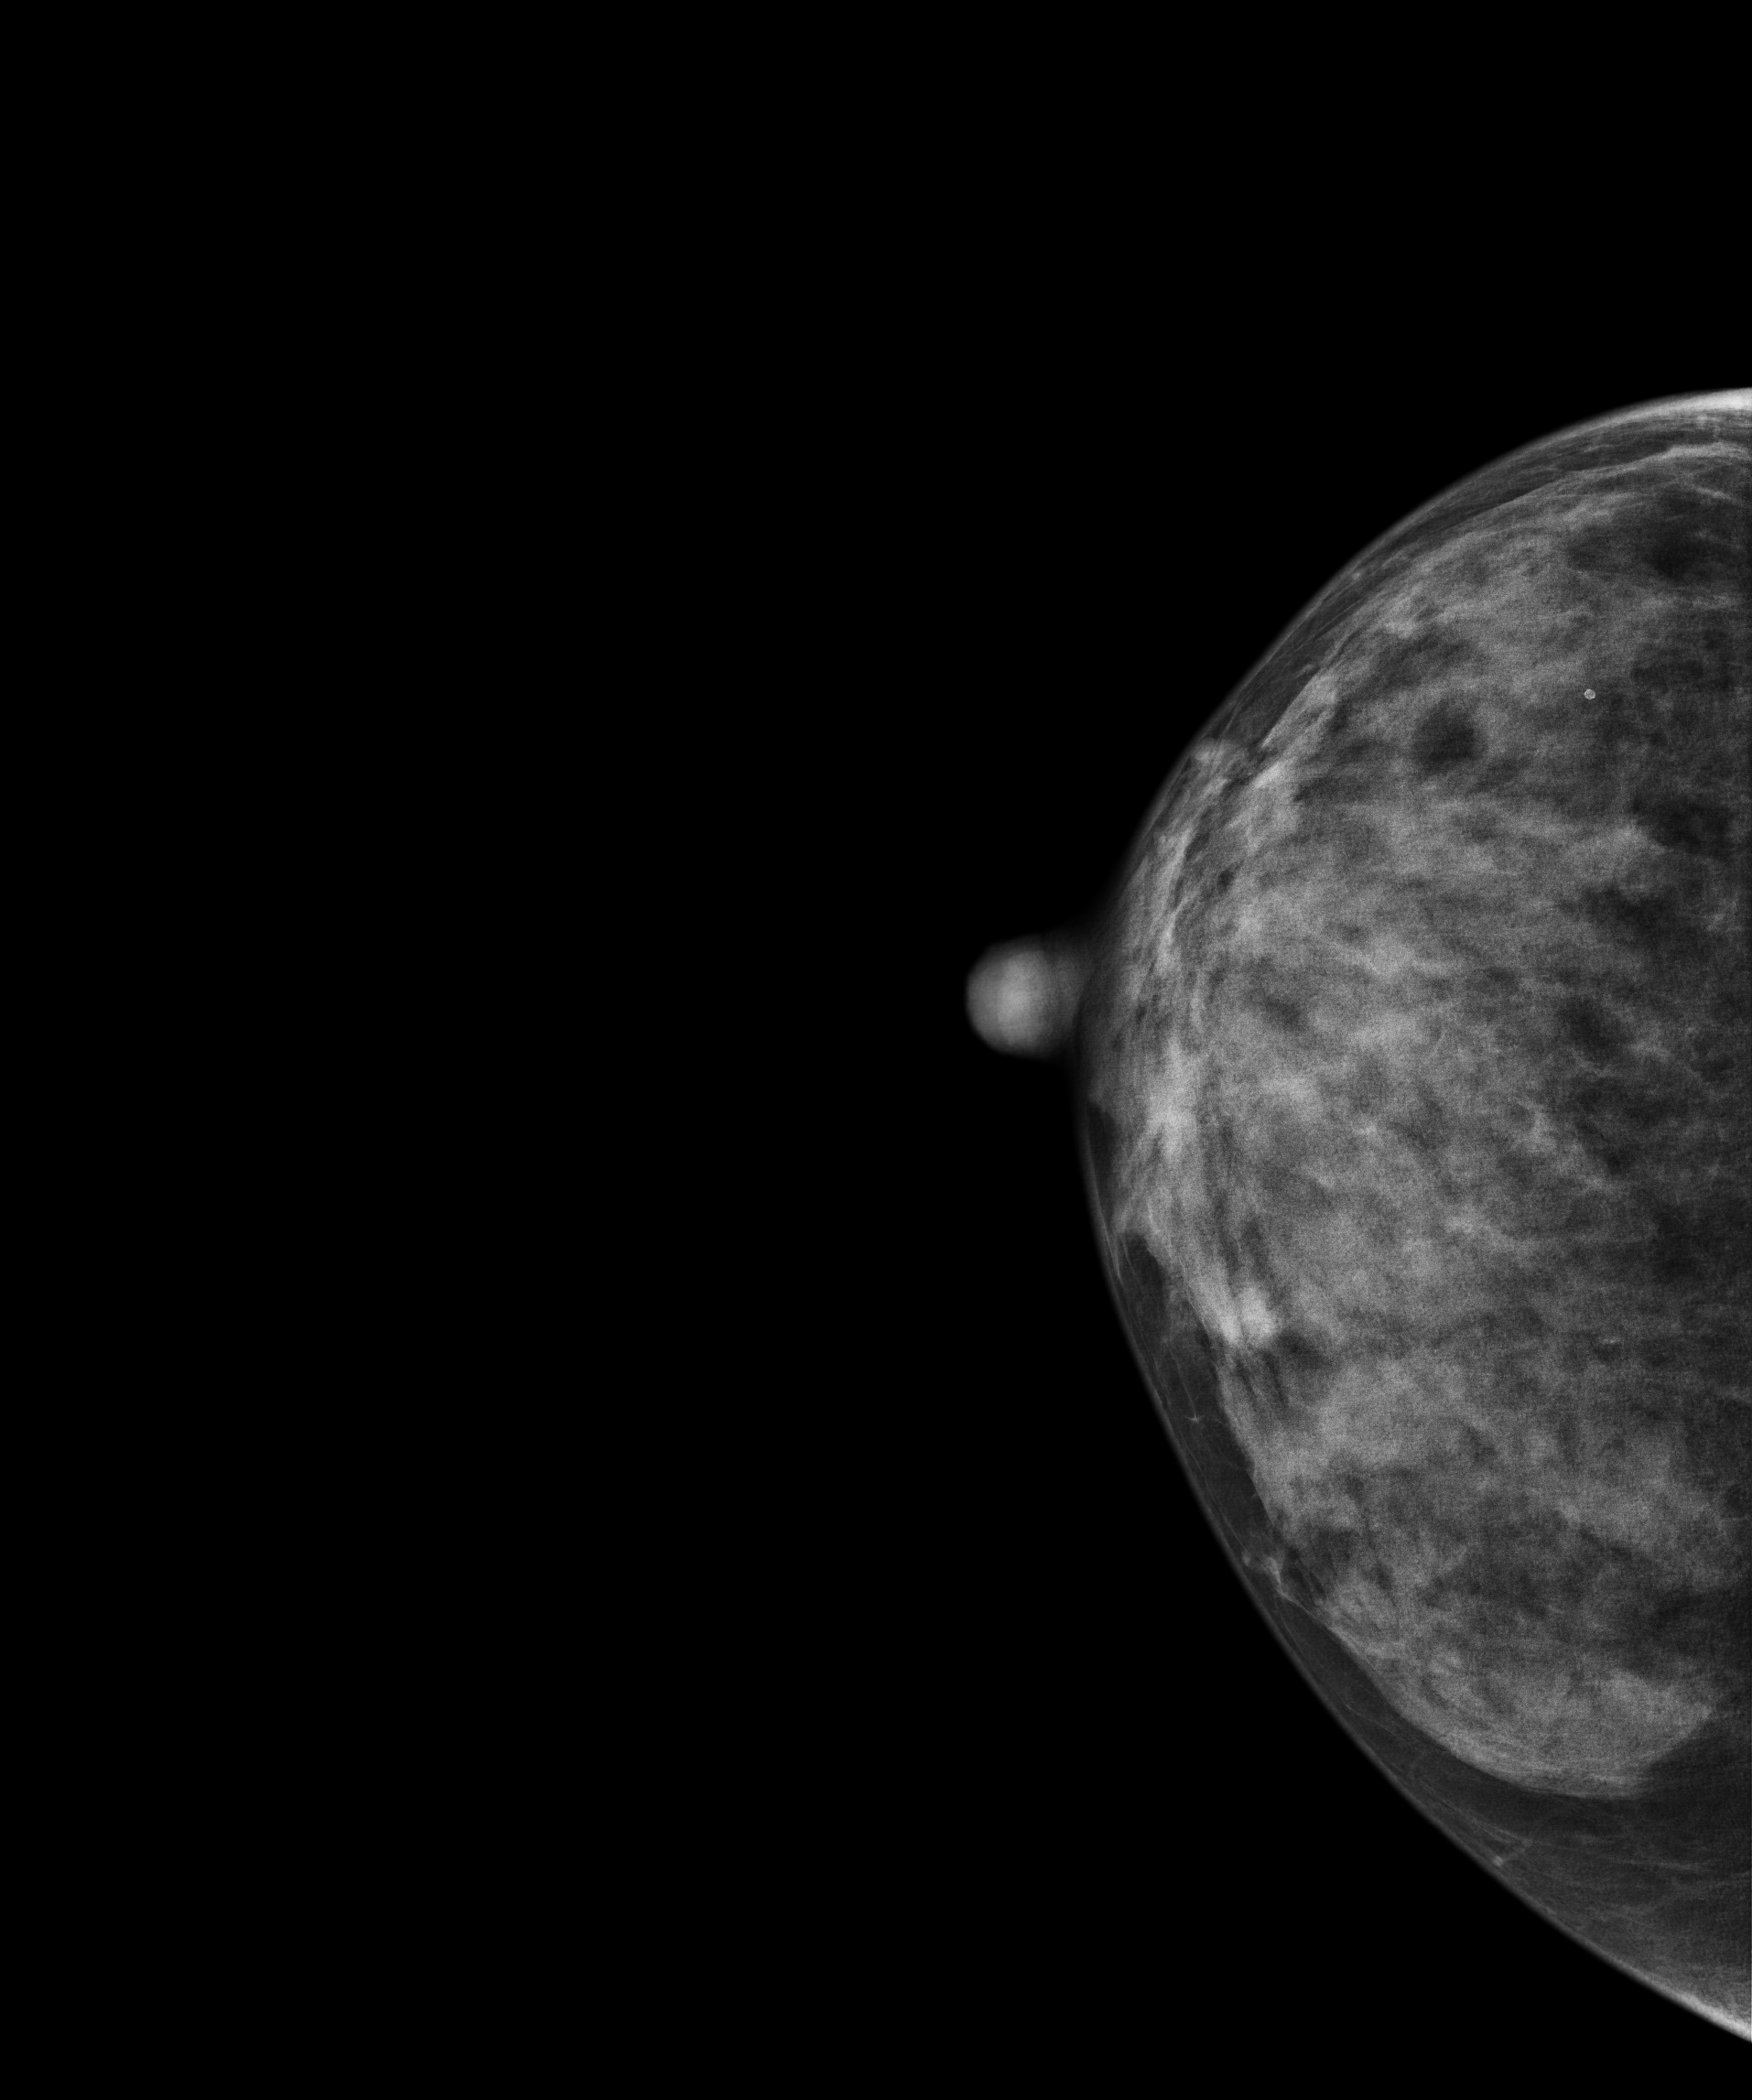
Cranio-caudal mammogram of the right breast. Patient age 46.
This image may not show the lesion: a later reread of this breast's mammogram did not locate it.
This breast has a mass, biopsy-proven malignant. Molecular subtype: HER2-enriched.